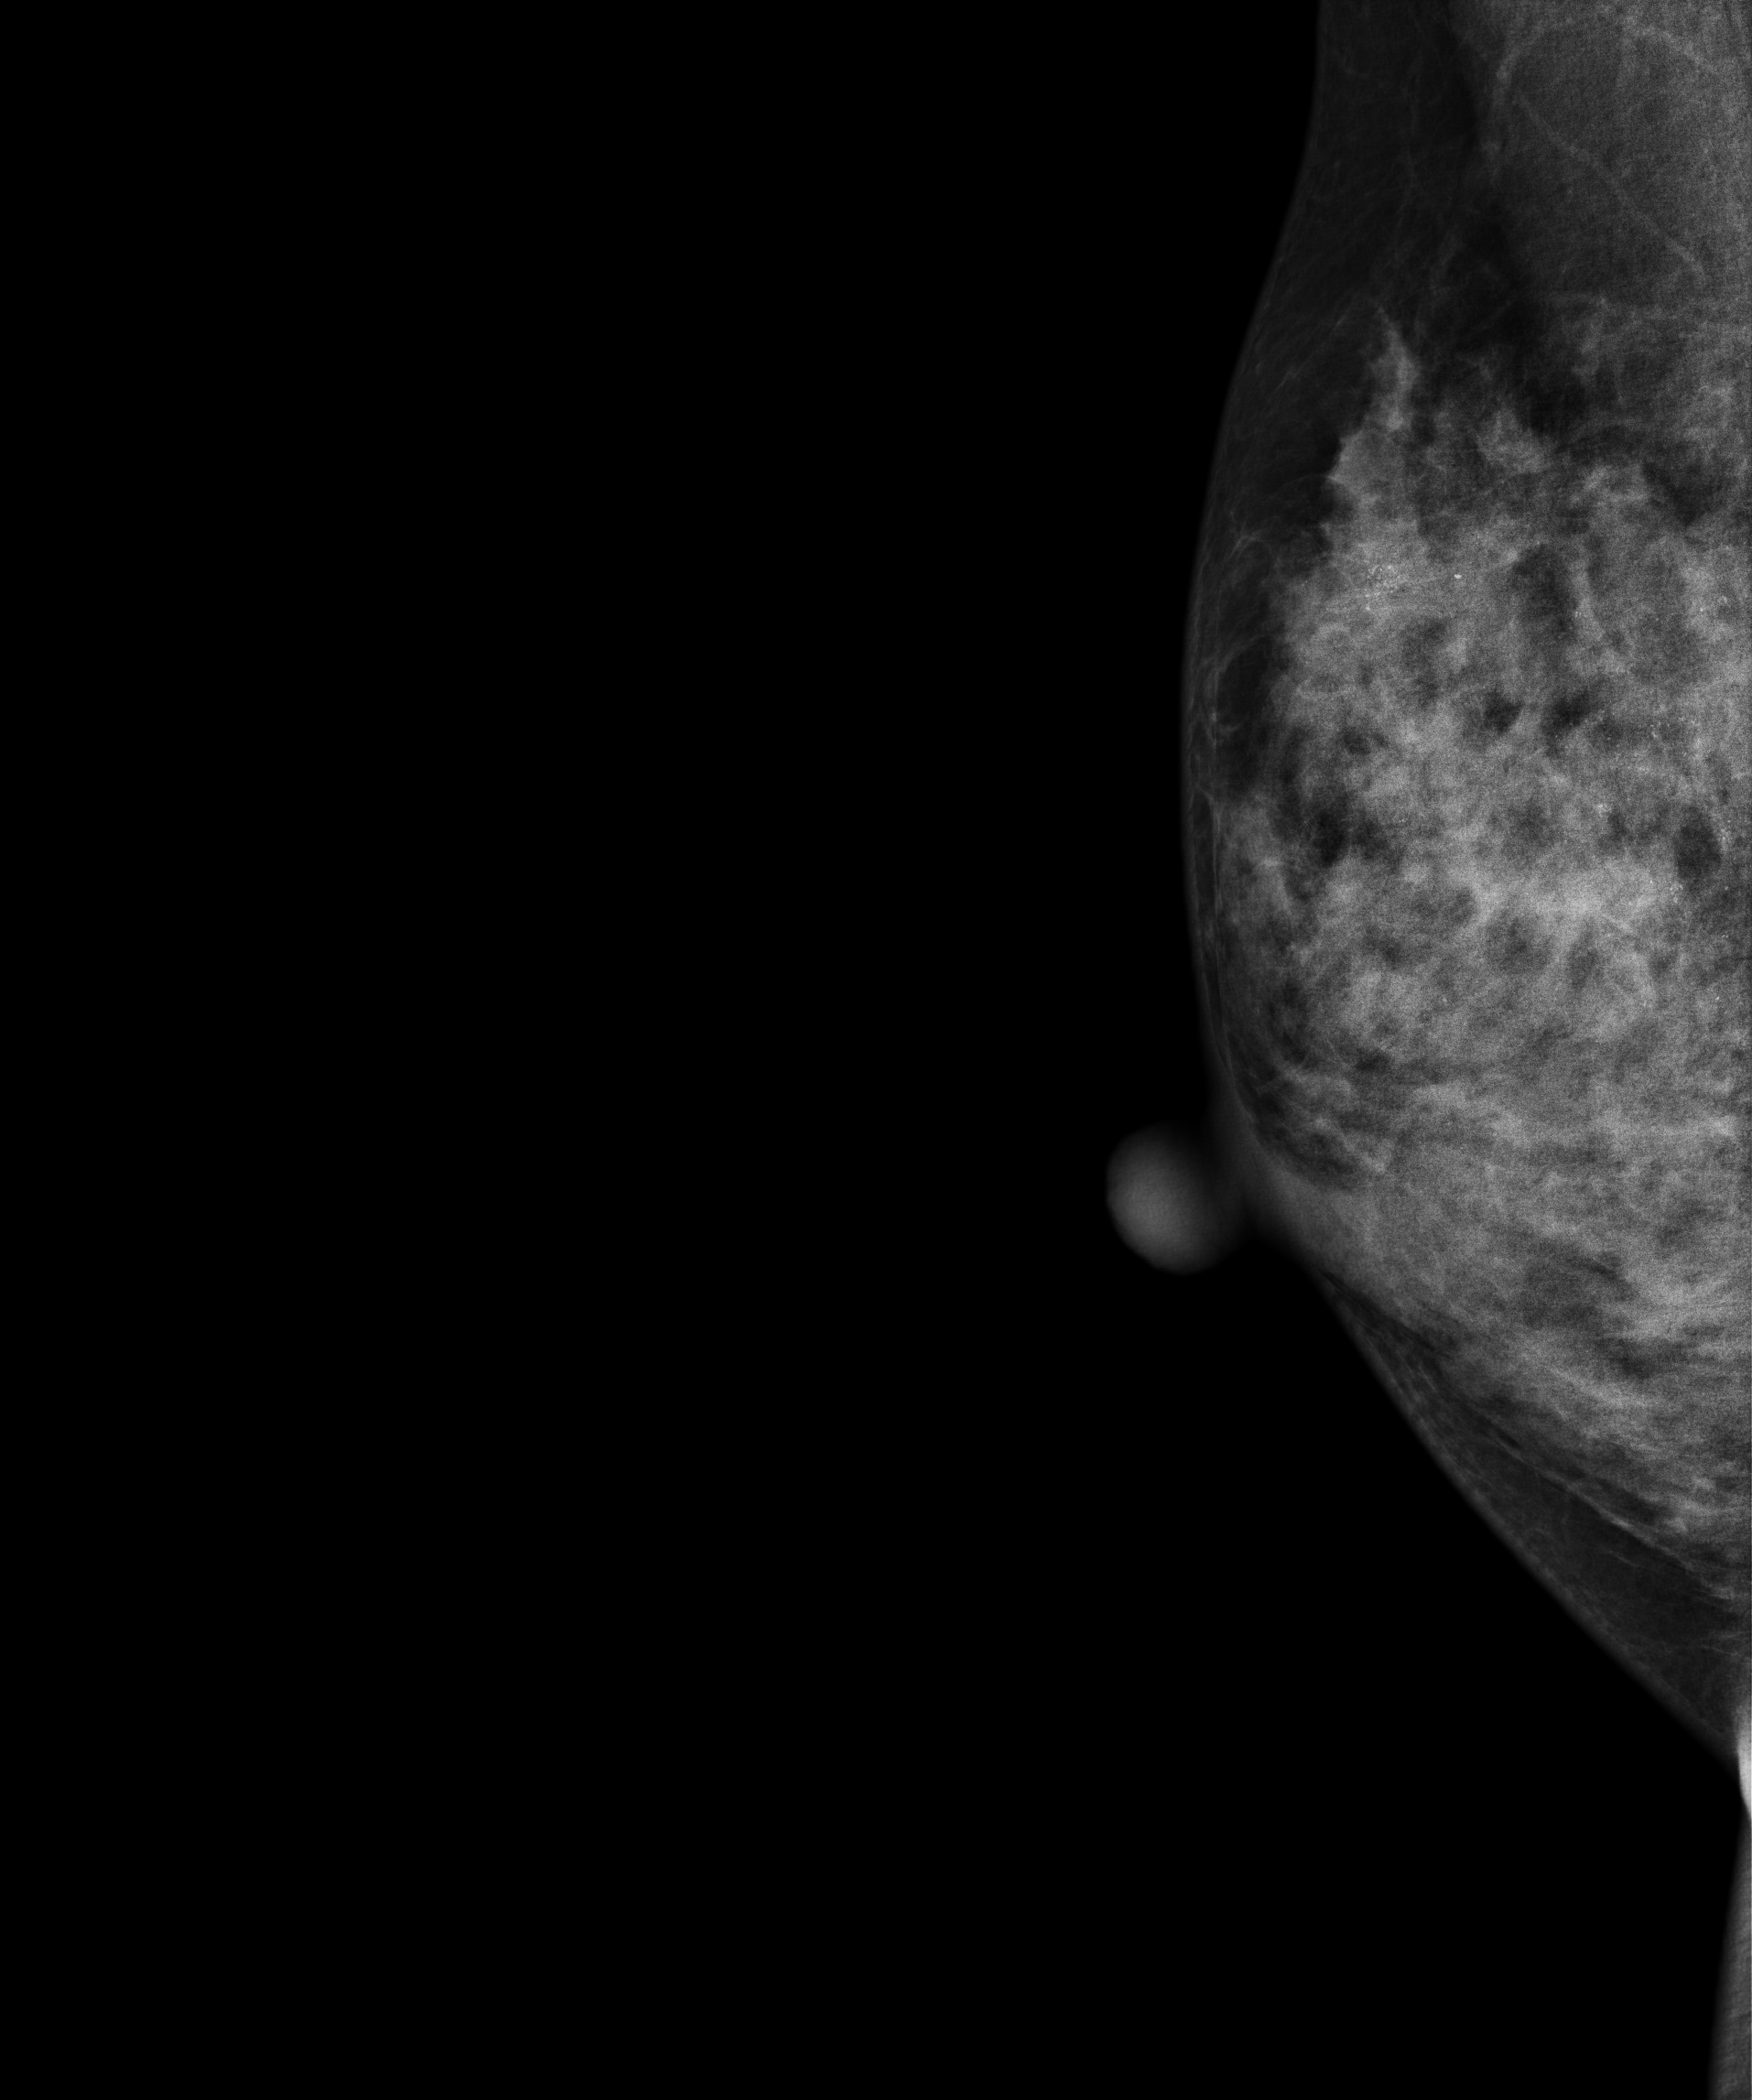
Mammogram, right breast, MLO view. 34-year-old patient.
This breast has calcifications, biopsy-confirmed malignant.